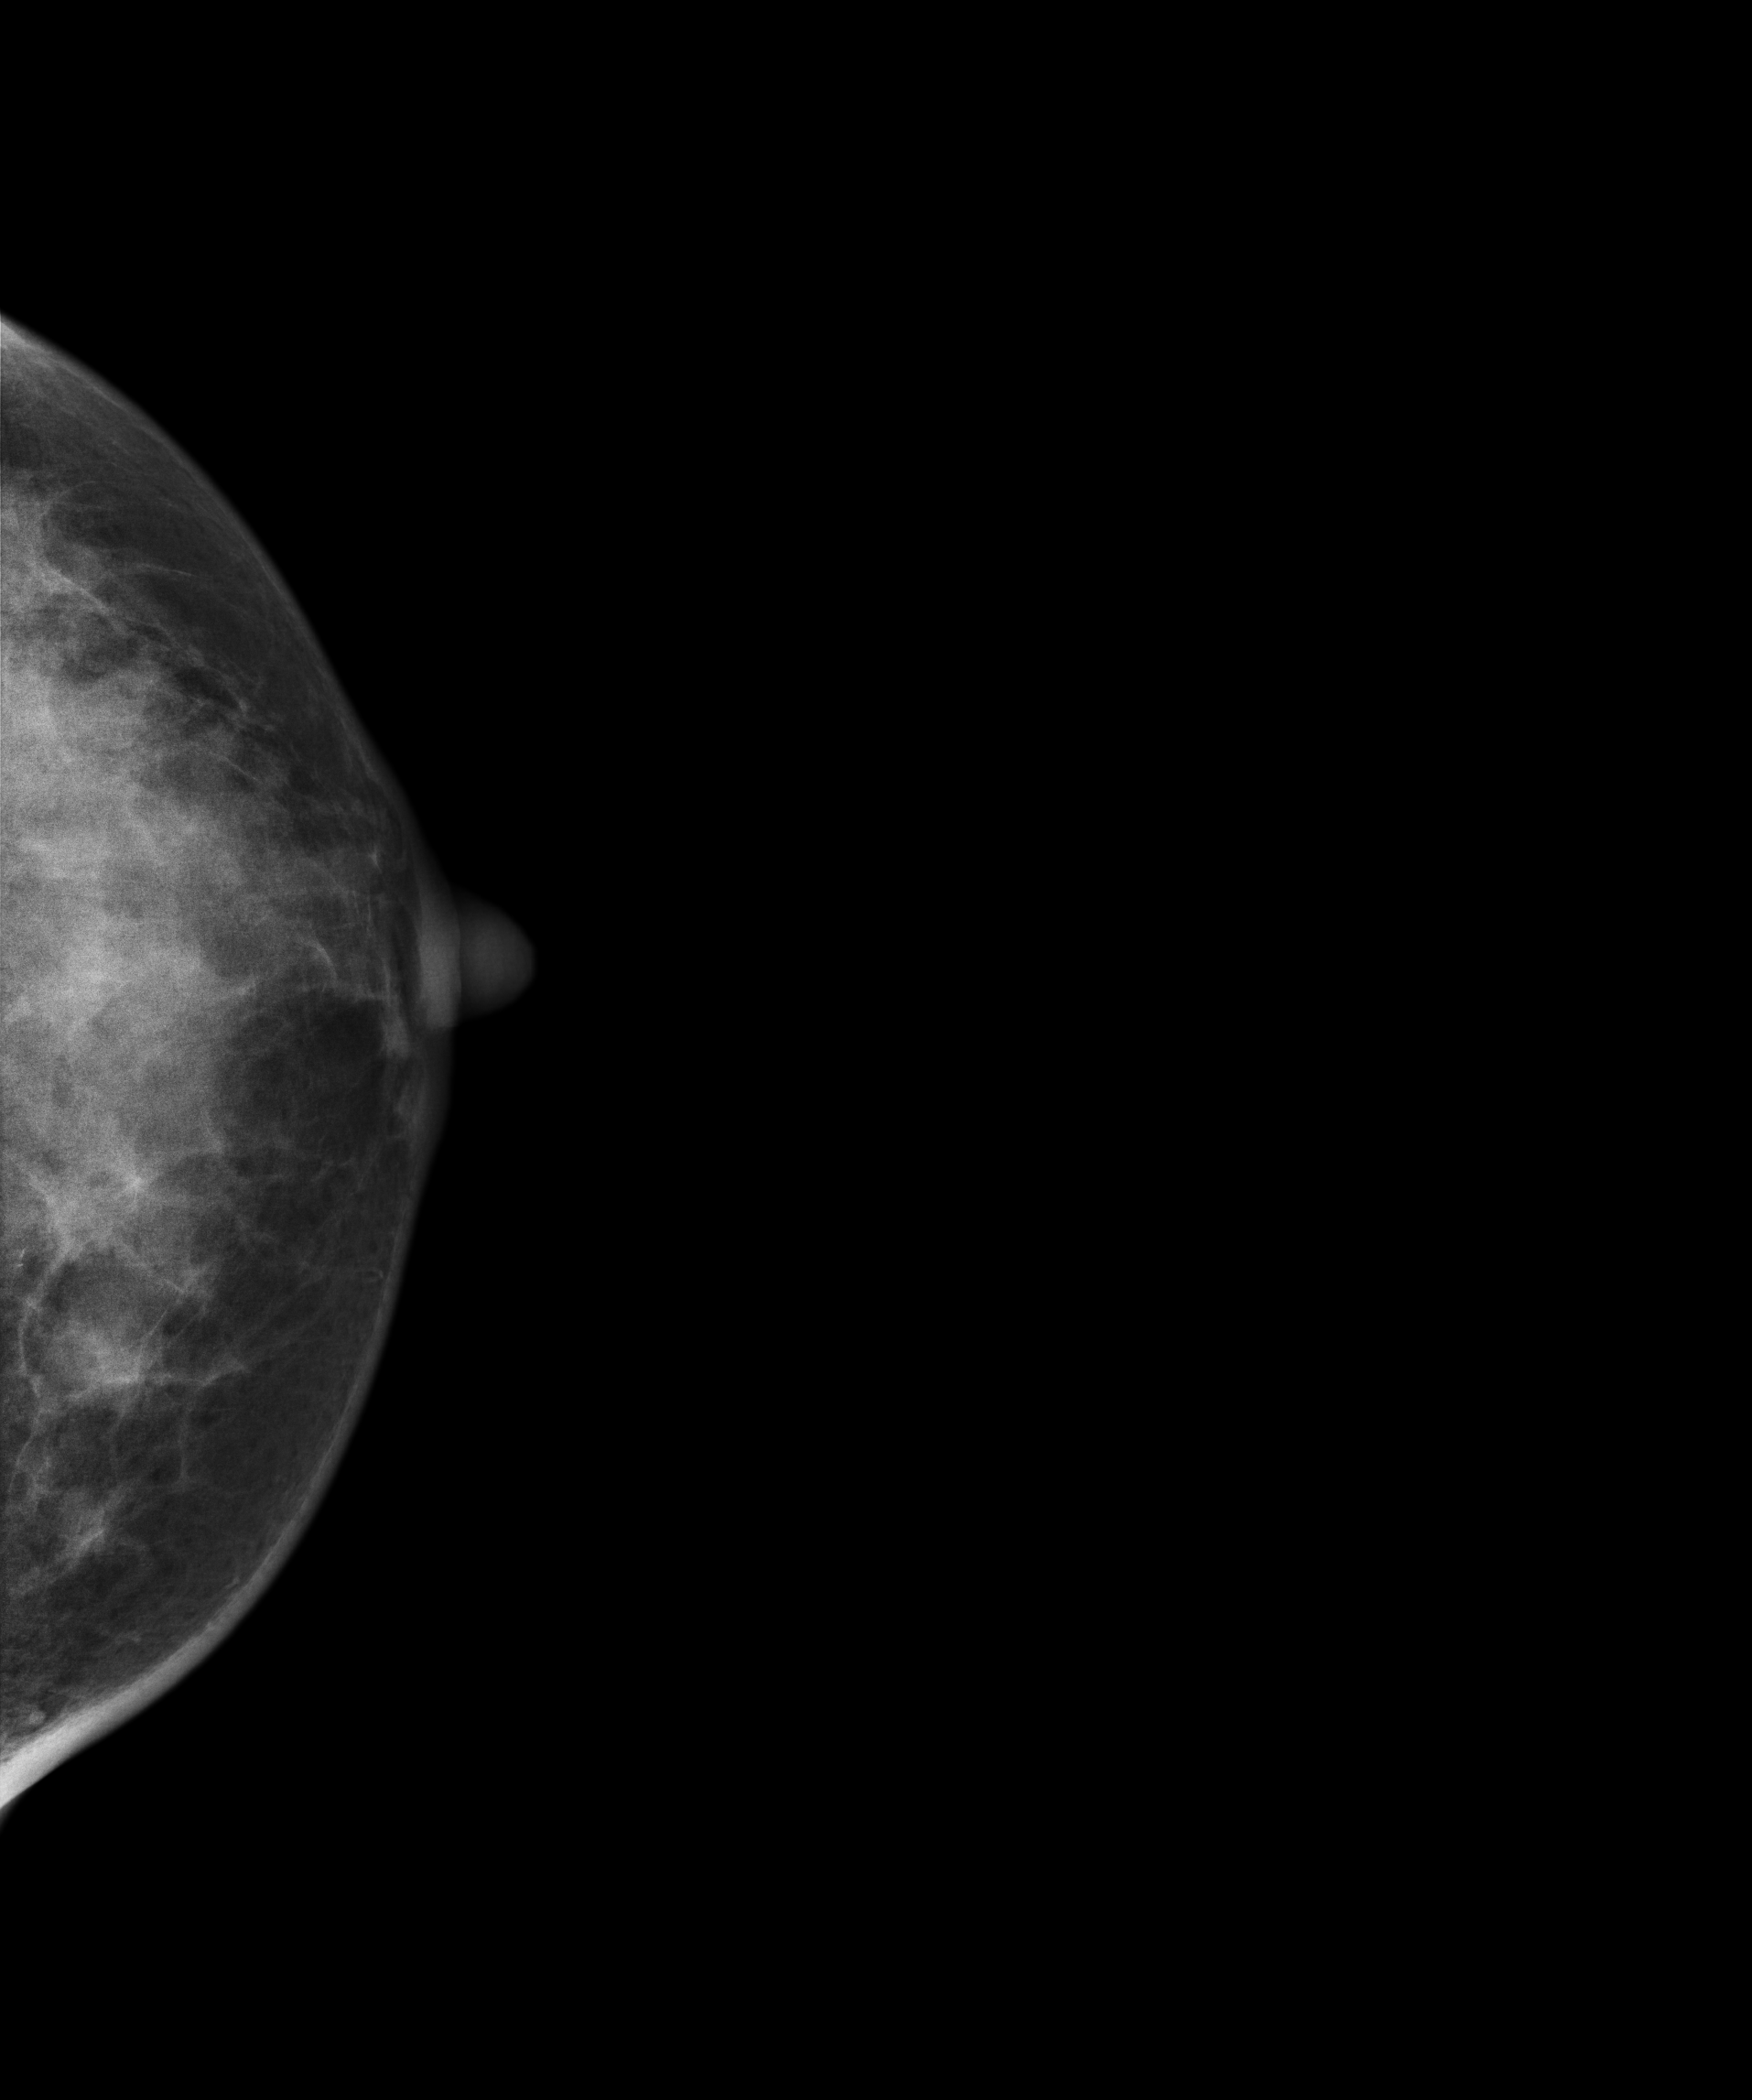
Mammogram — left cranio-caudal. Patient age 35.
Contralateral breast — no documented abnormality on this side.